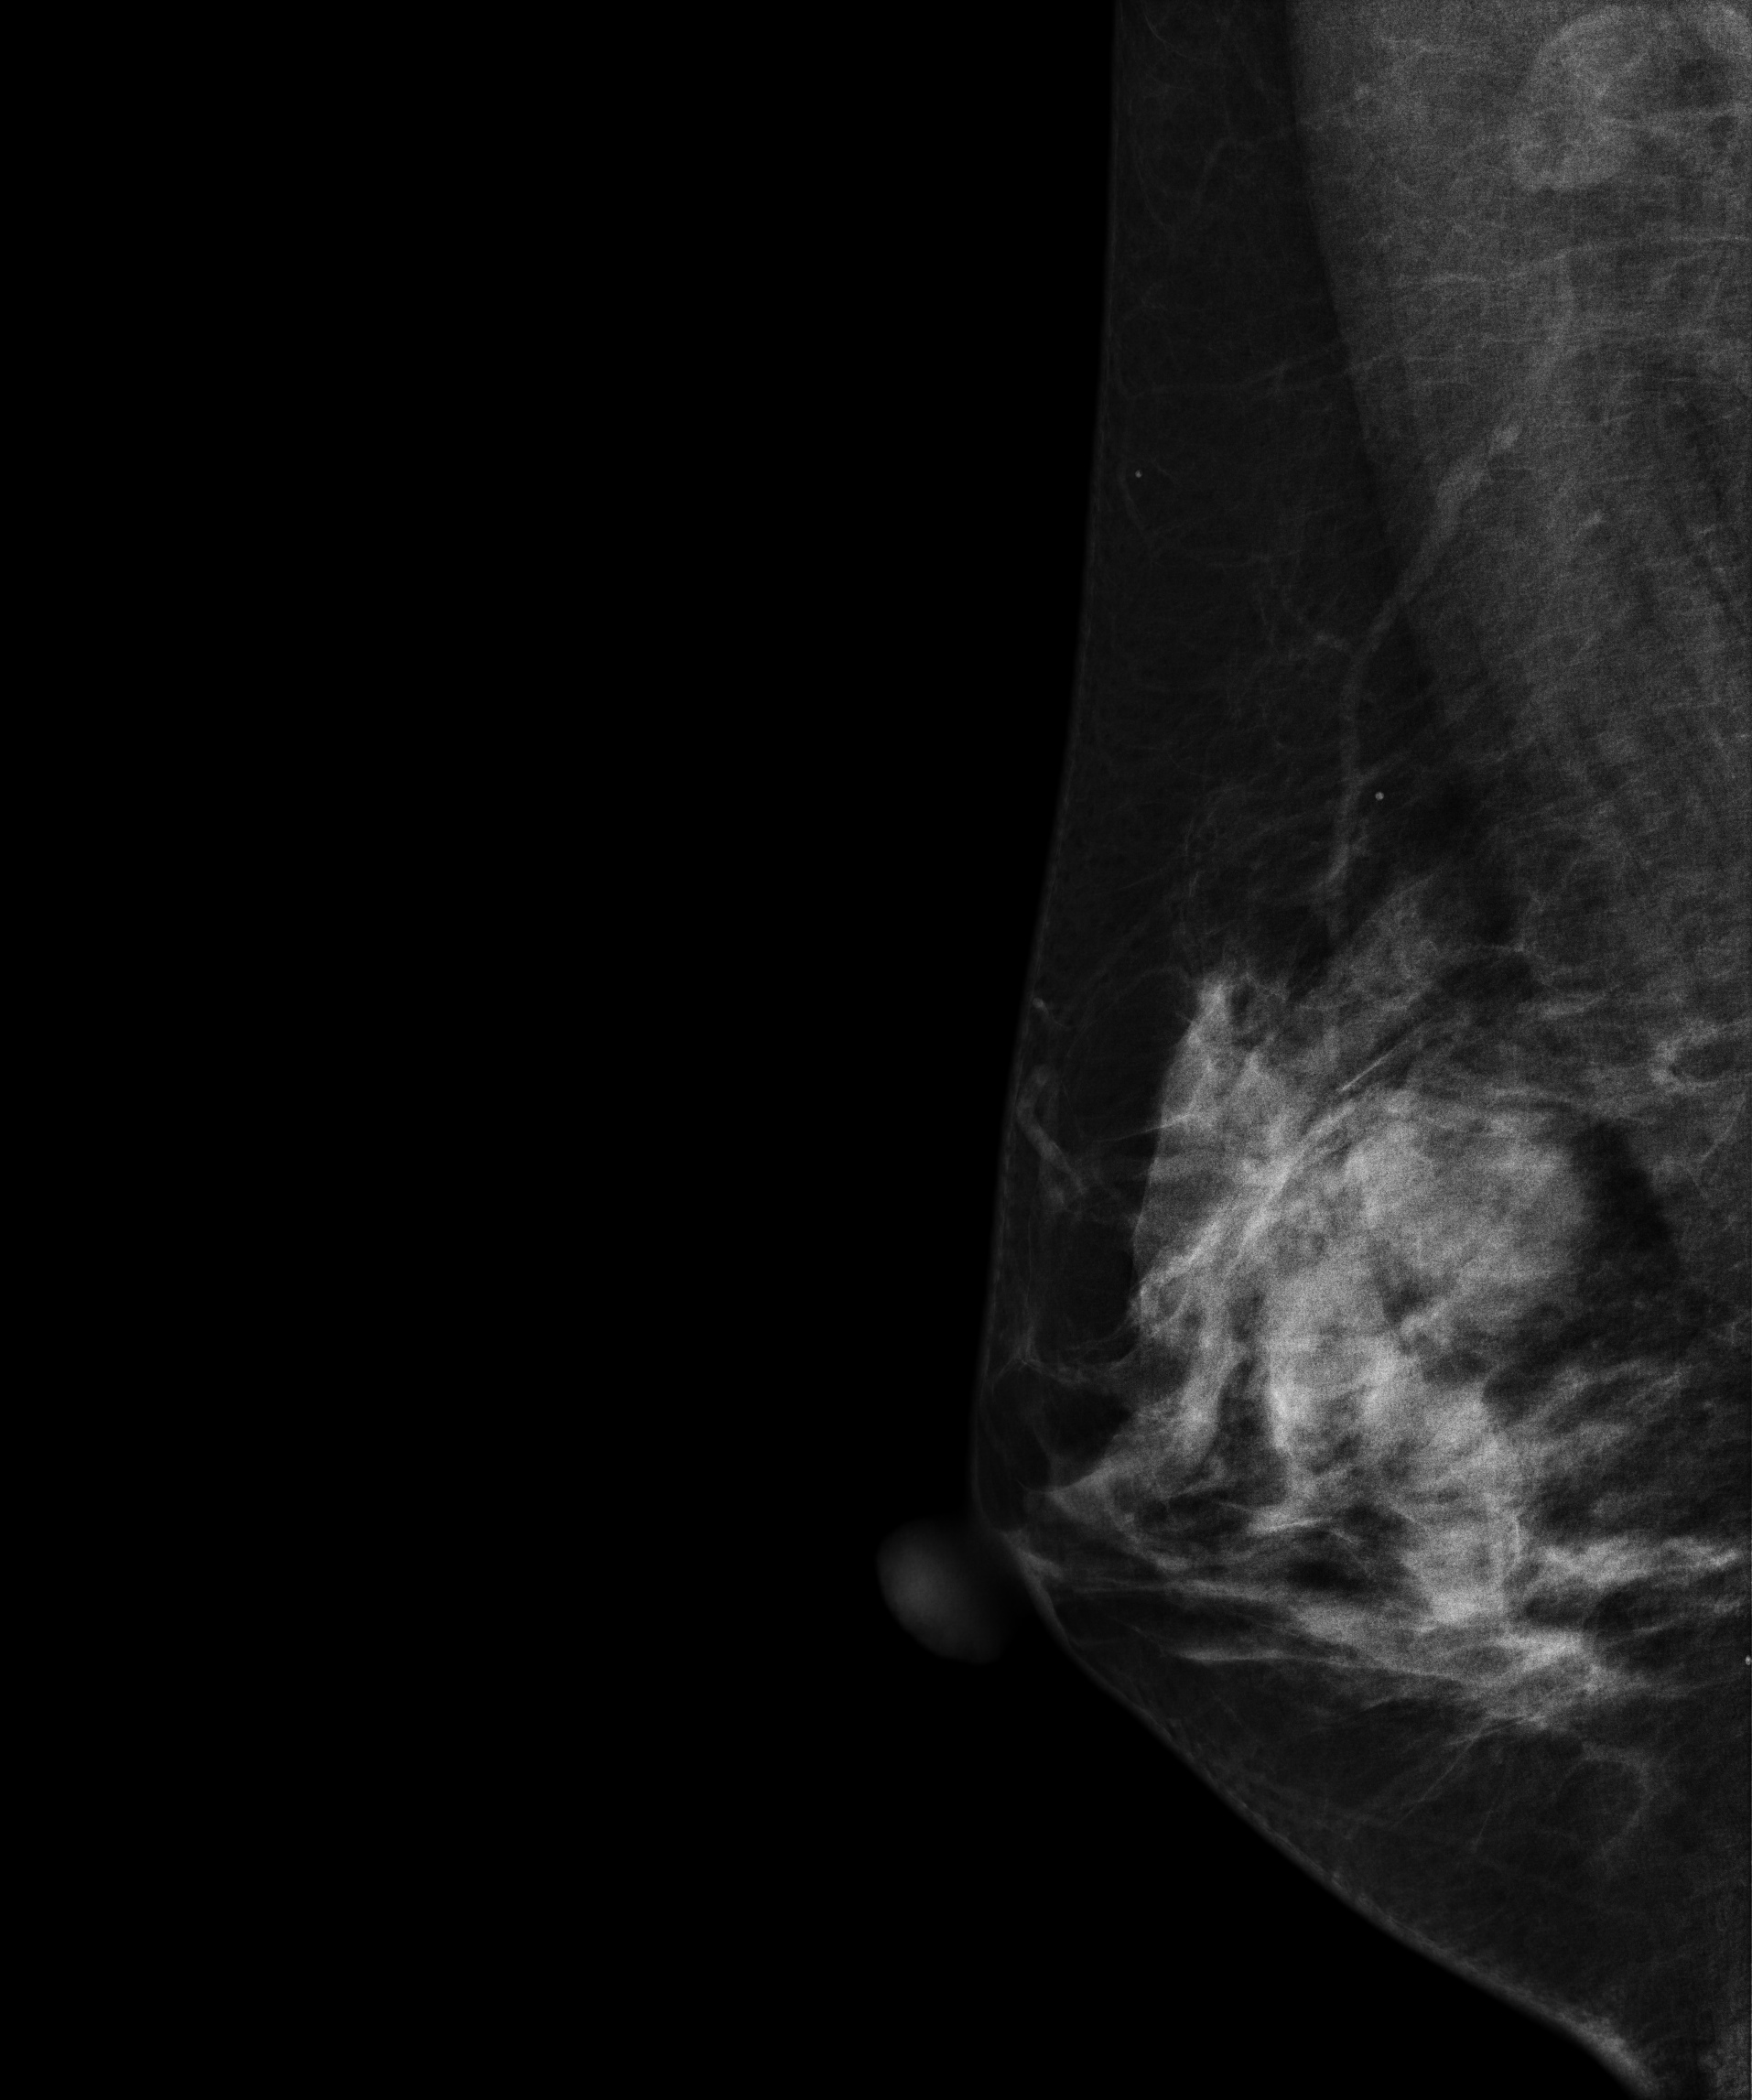
Mammogram — right medio-lateral oblique. 39-year-old patient.
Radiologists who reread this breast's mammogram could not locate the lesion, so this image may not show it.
This breast has a mass and calcifications, biopsy-confirmed benign.